Mammogram — left cranio-caudal. 48 y/o patient.
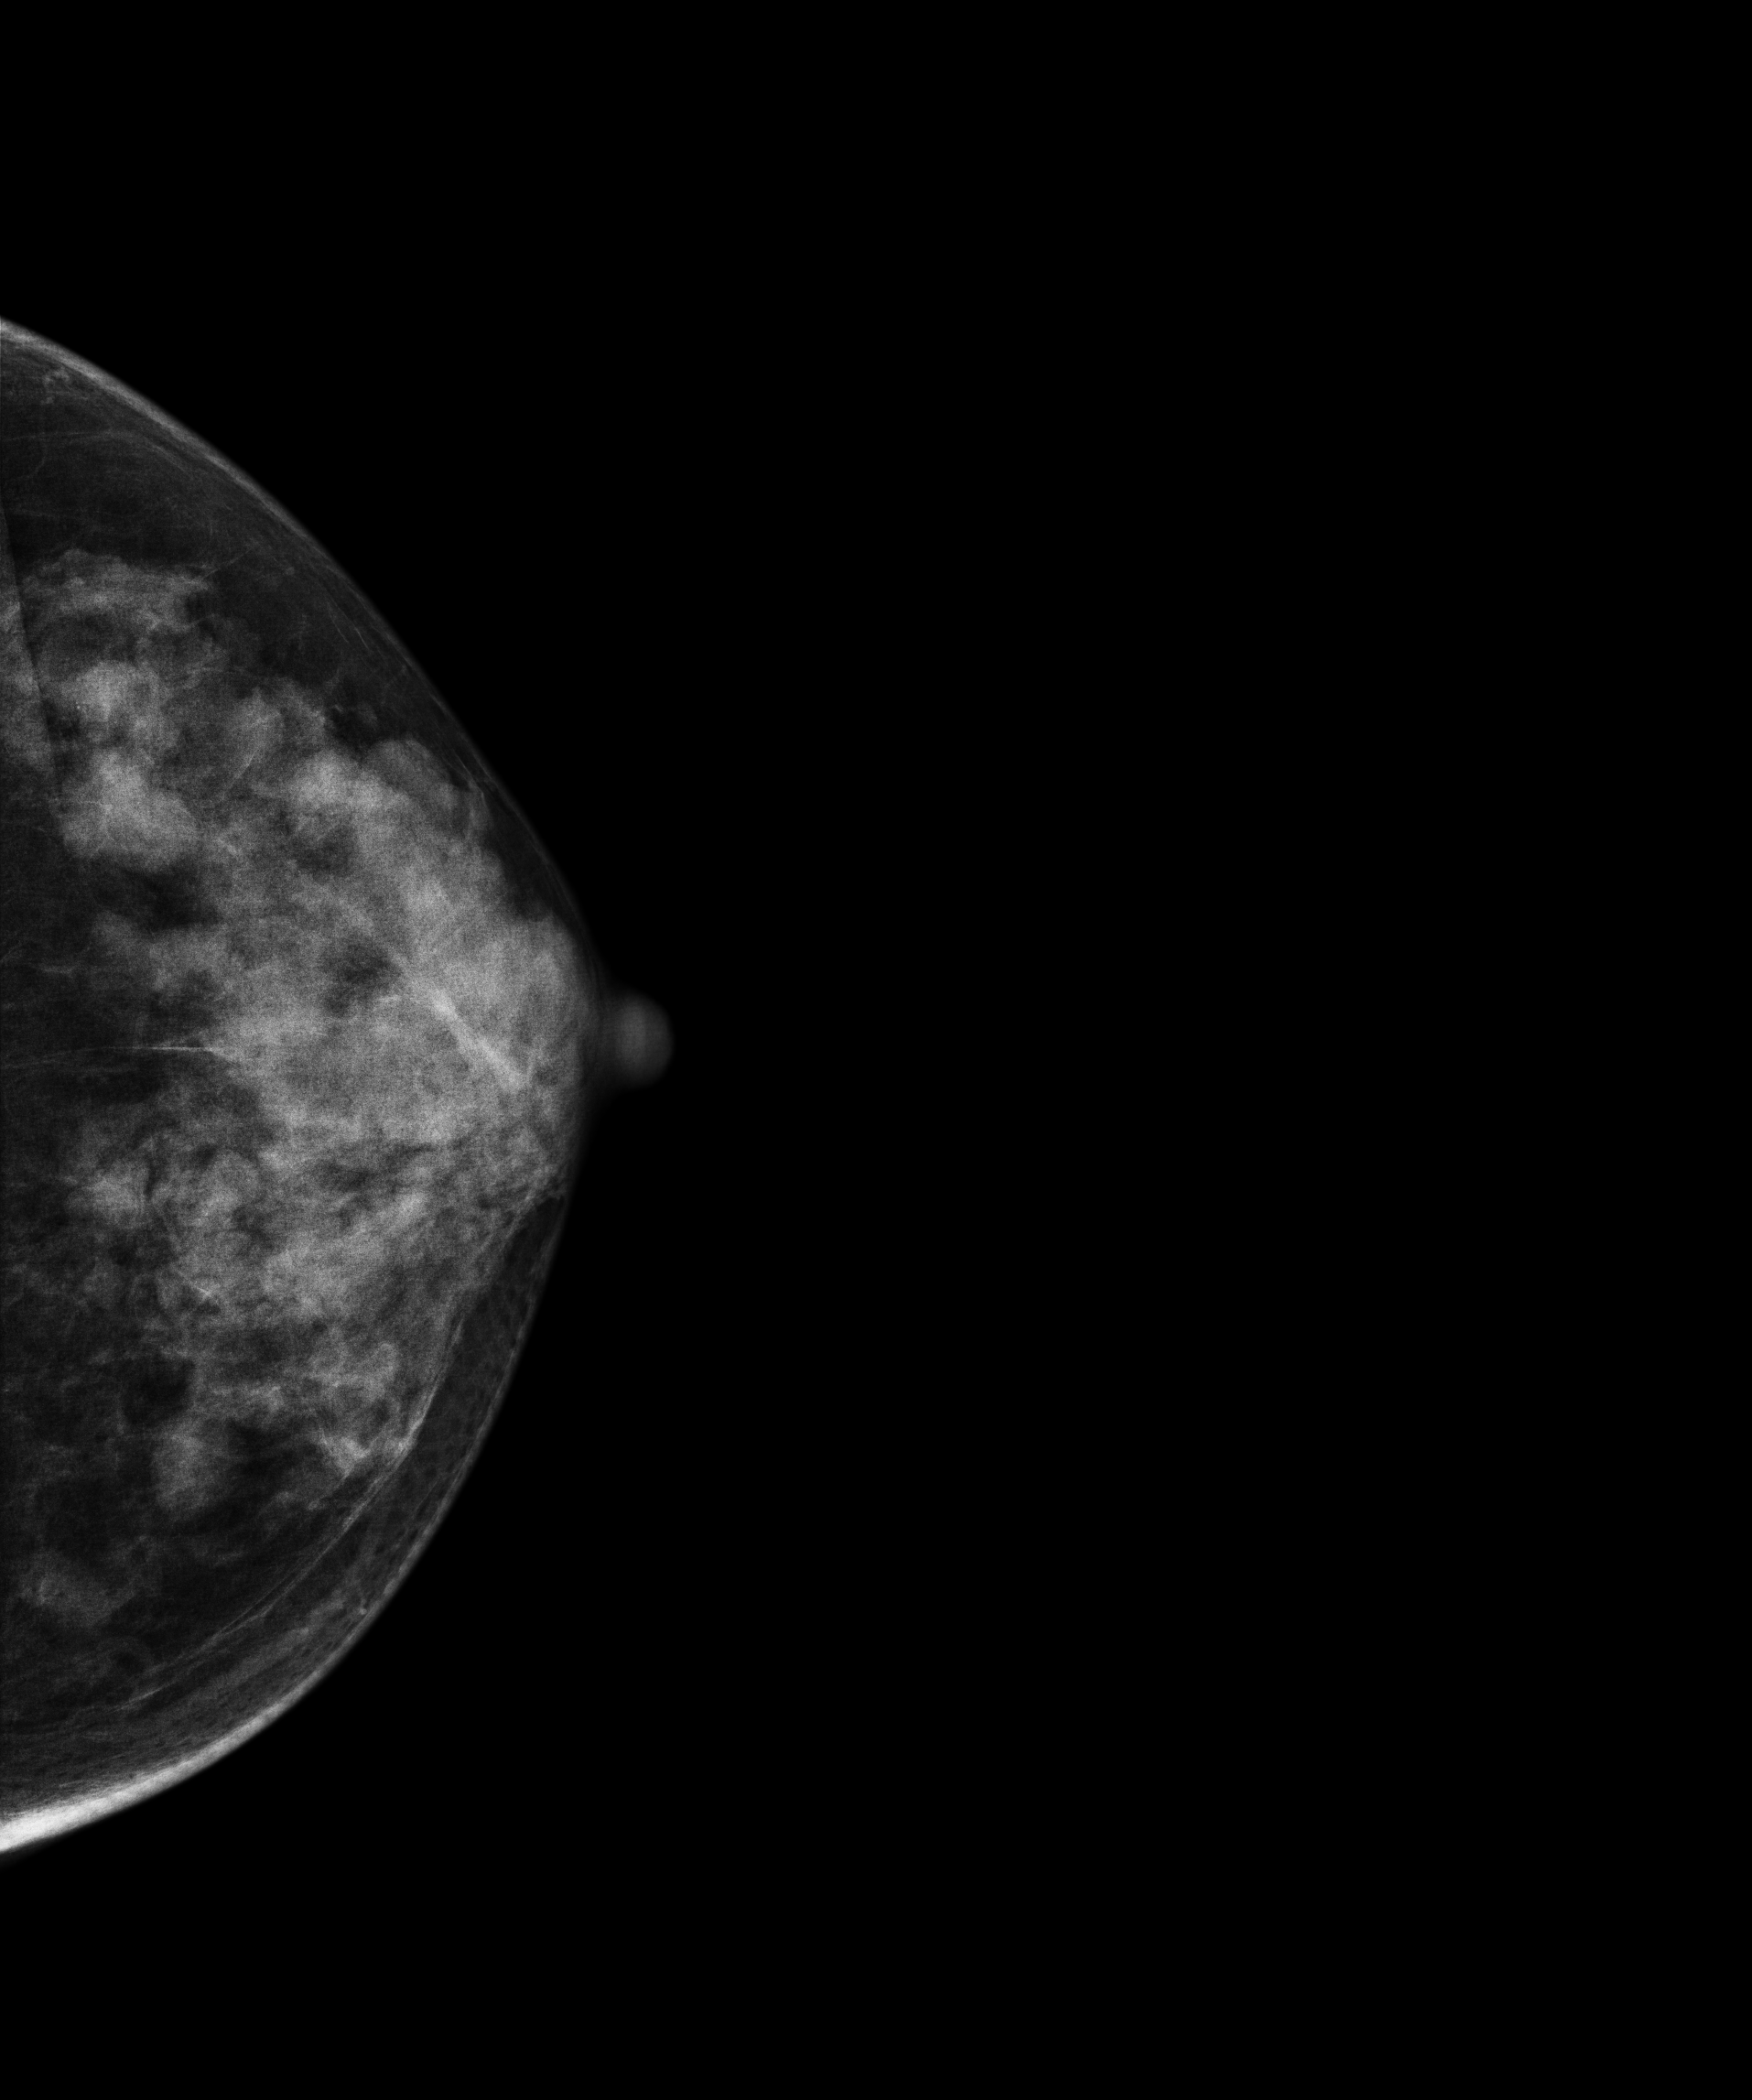
This breast has a mass, biopsy-proven benign.